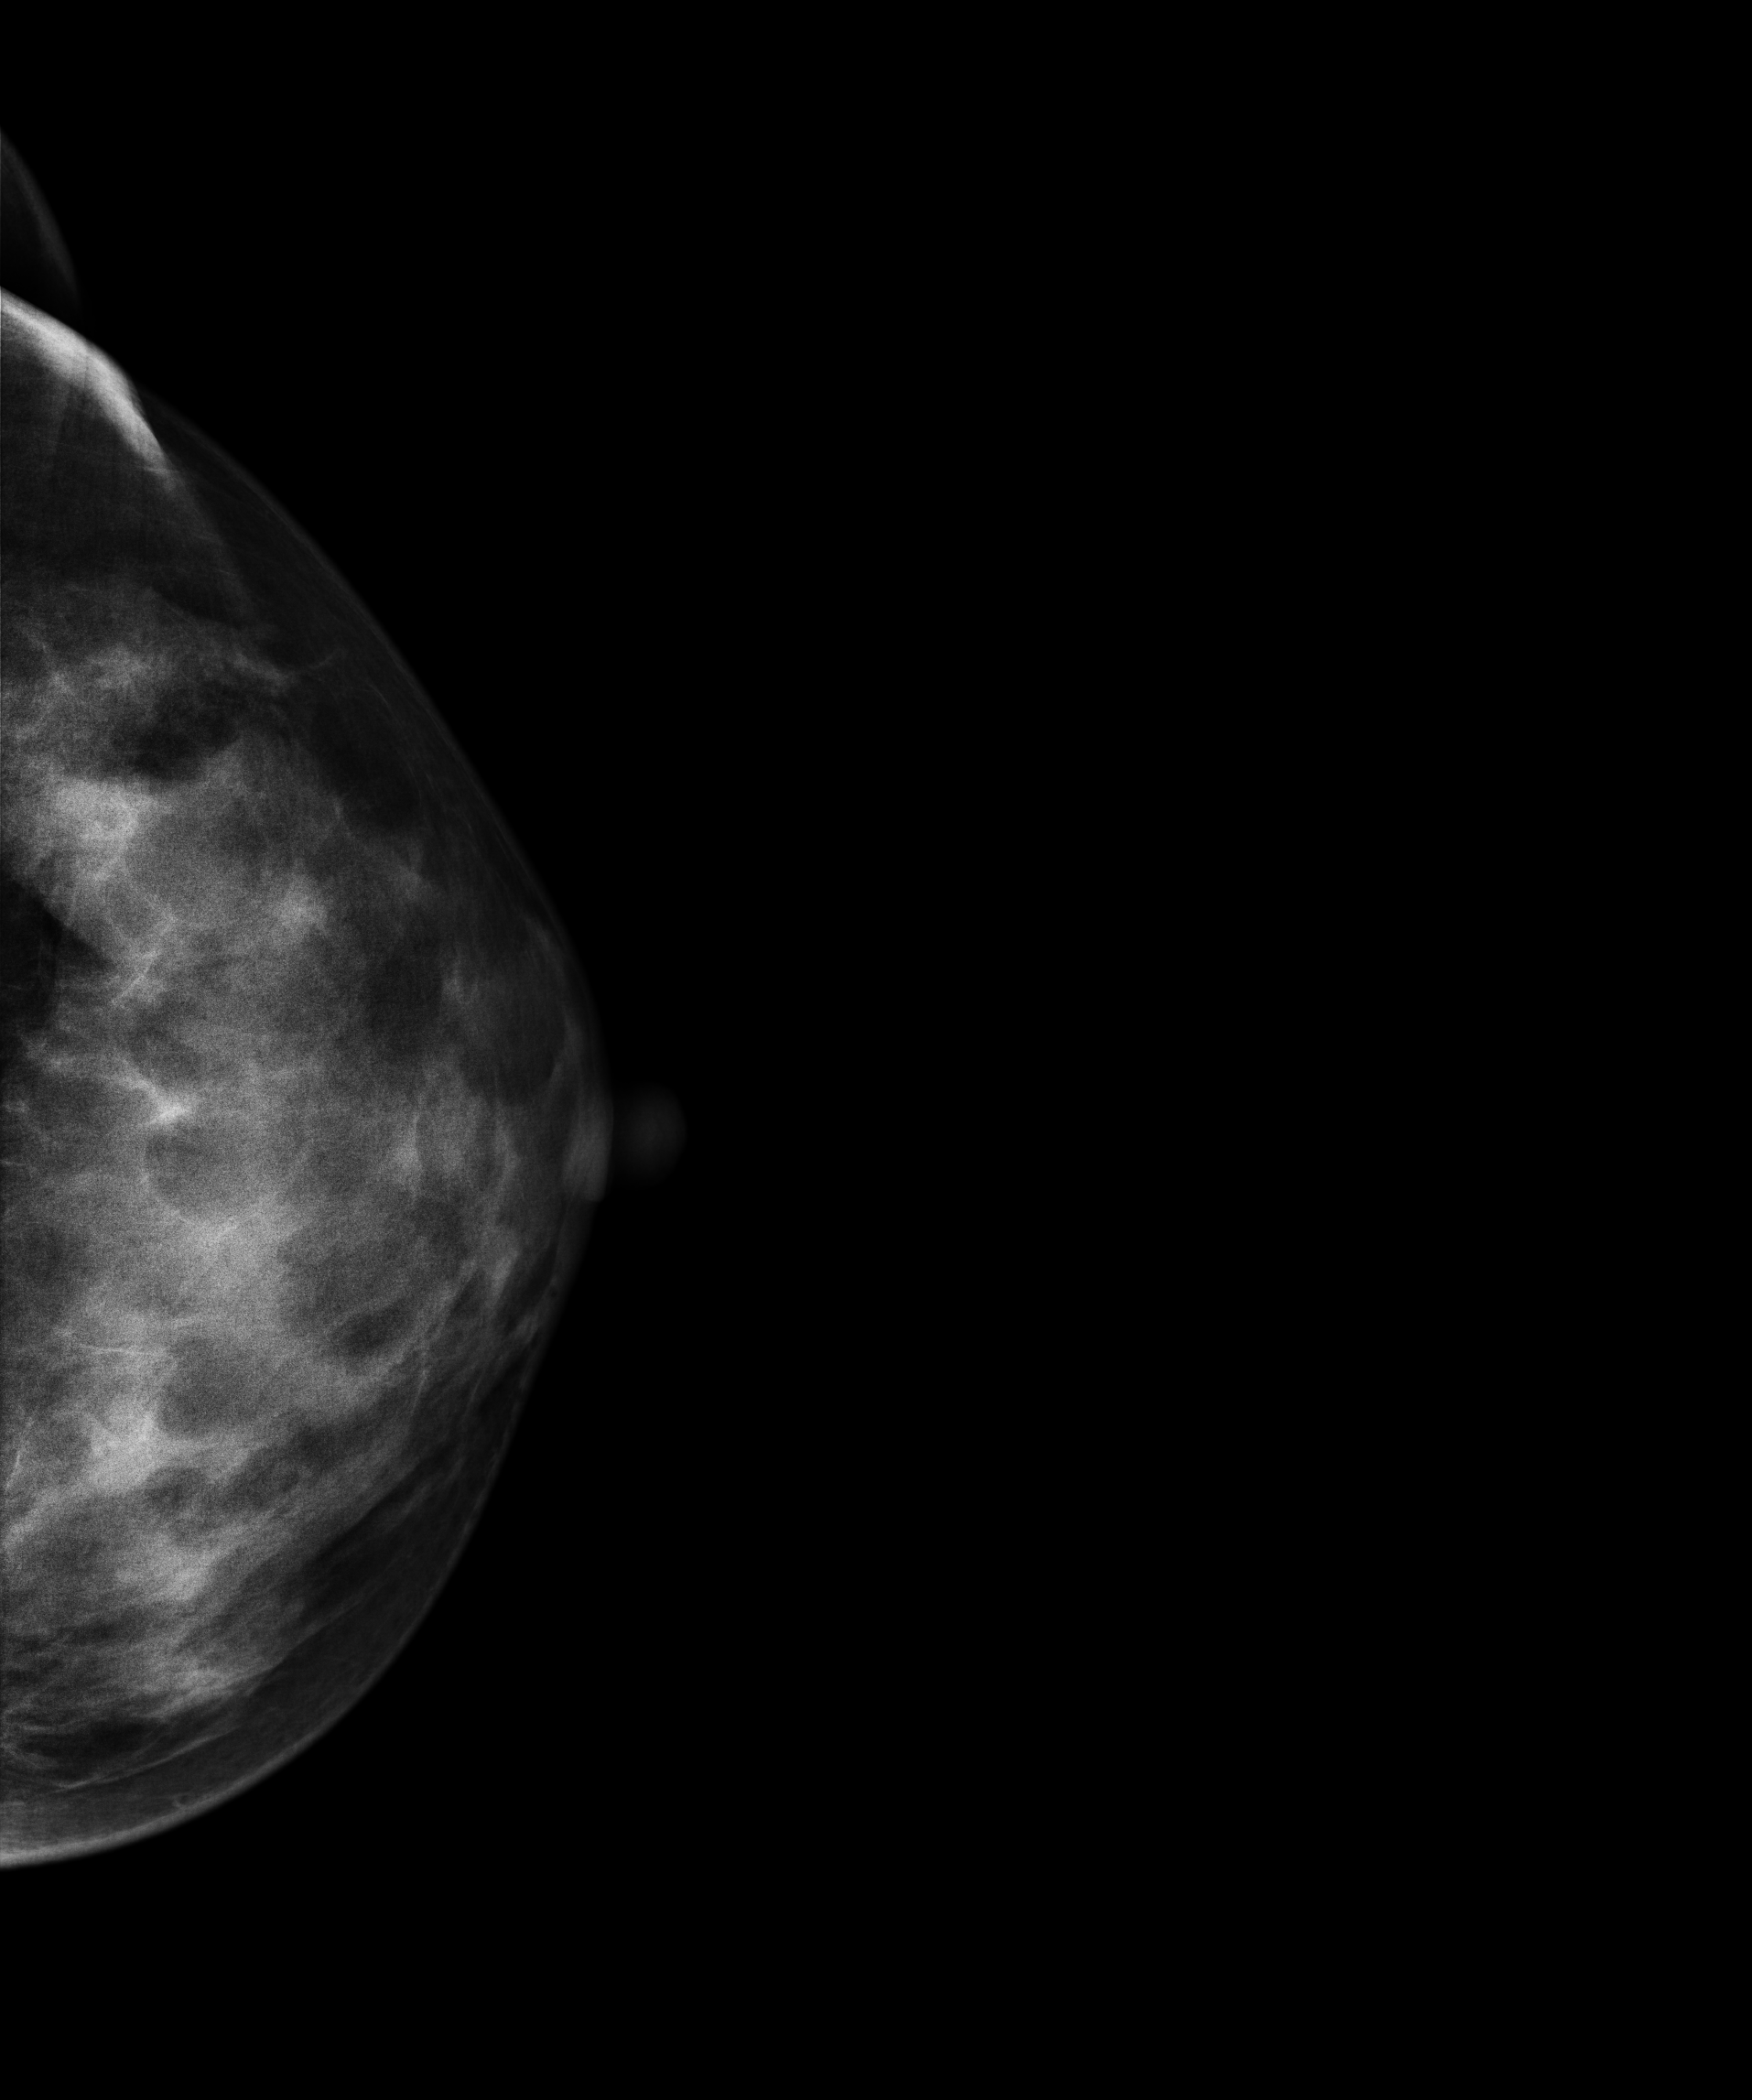
Digital mammography. Left breast, CC projection. 41-year-old patient.
Contralateral breast — no documented abnormality on this side.